Mammogram — right cranio-caudal. 40 y/o patient.
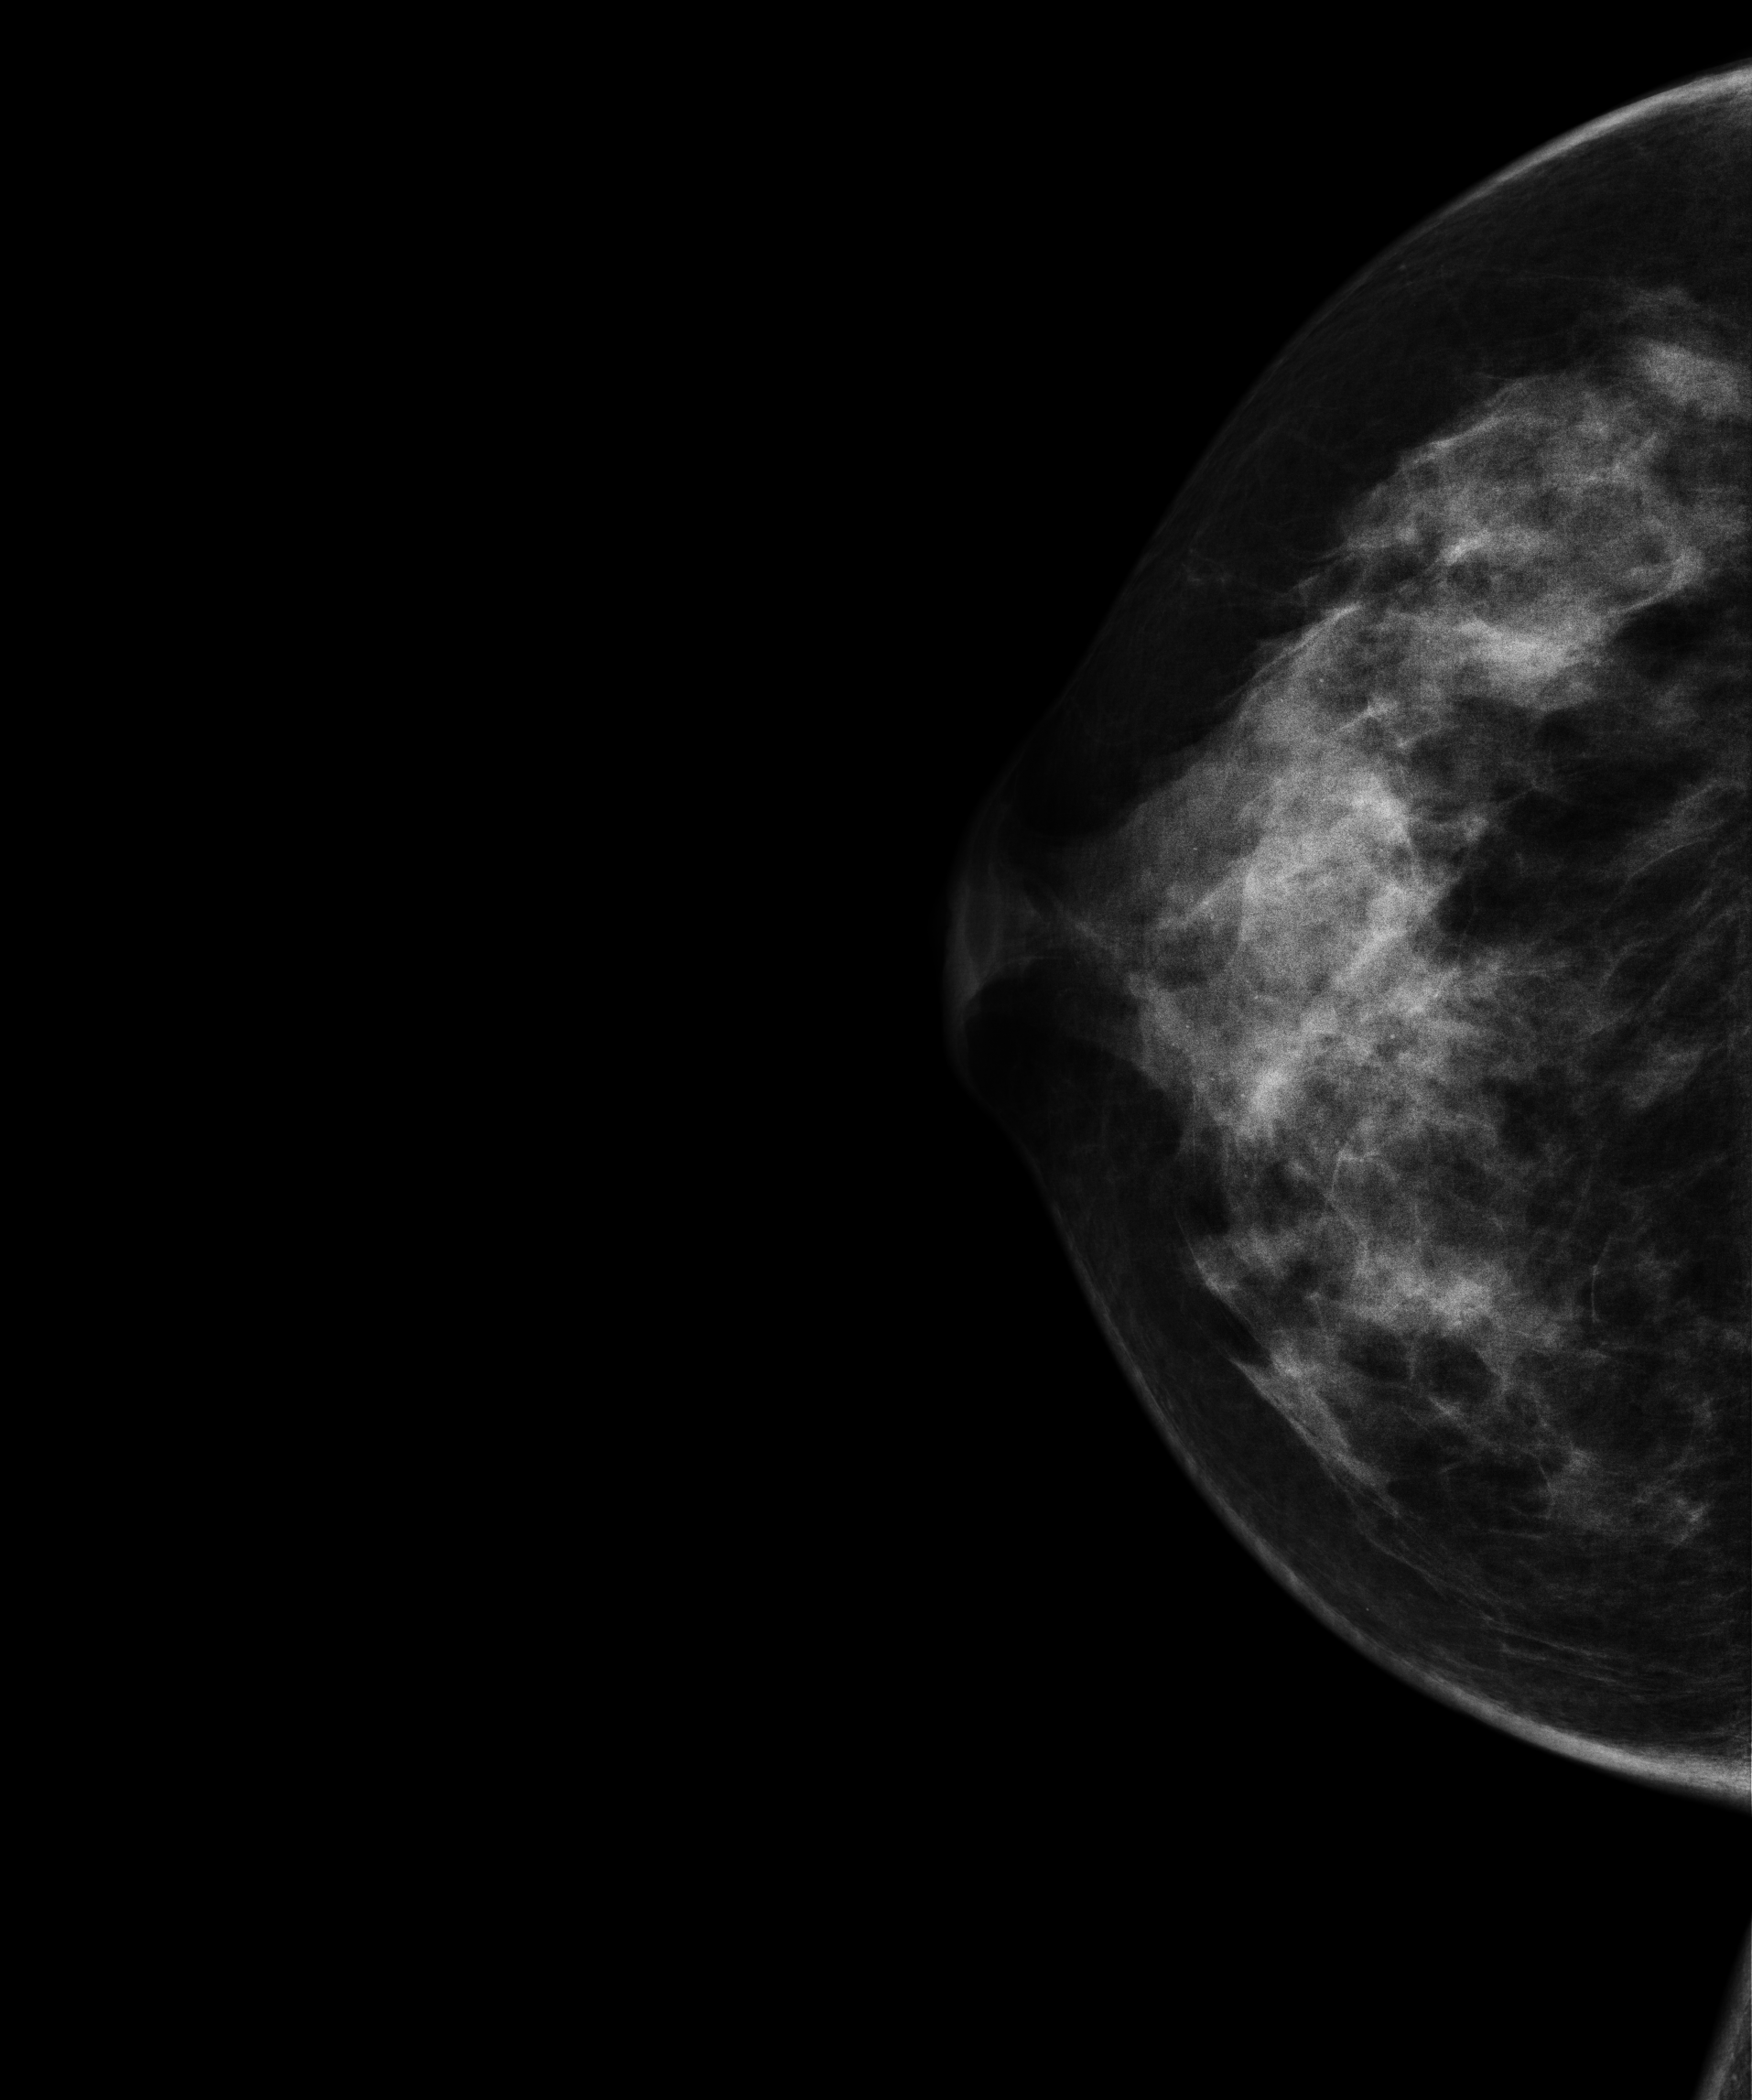
Contralateral breast — no documented abnormality on this side.